Mammogram, left breast, cranio-caudal view. 23-year-old patient.
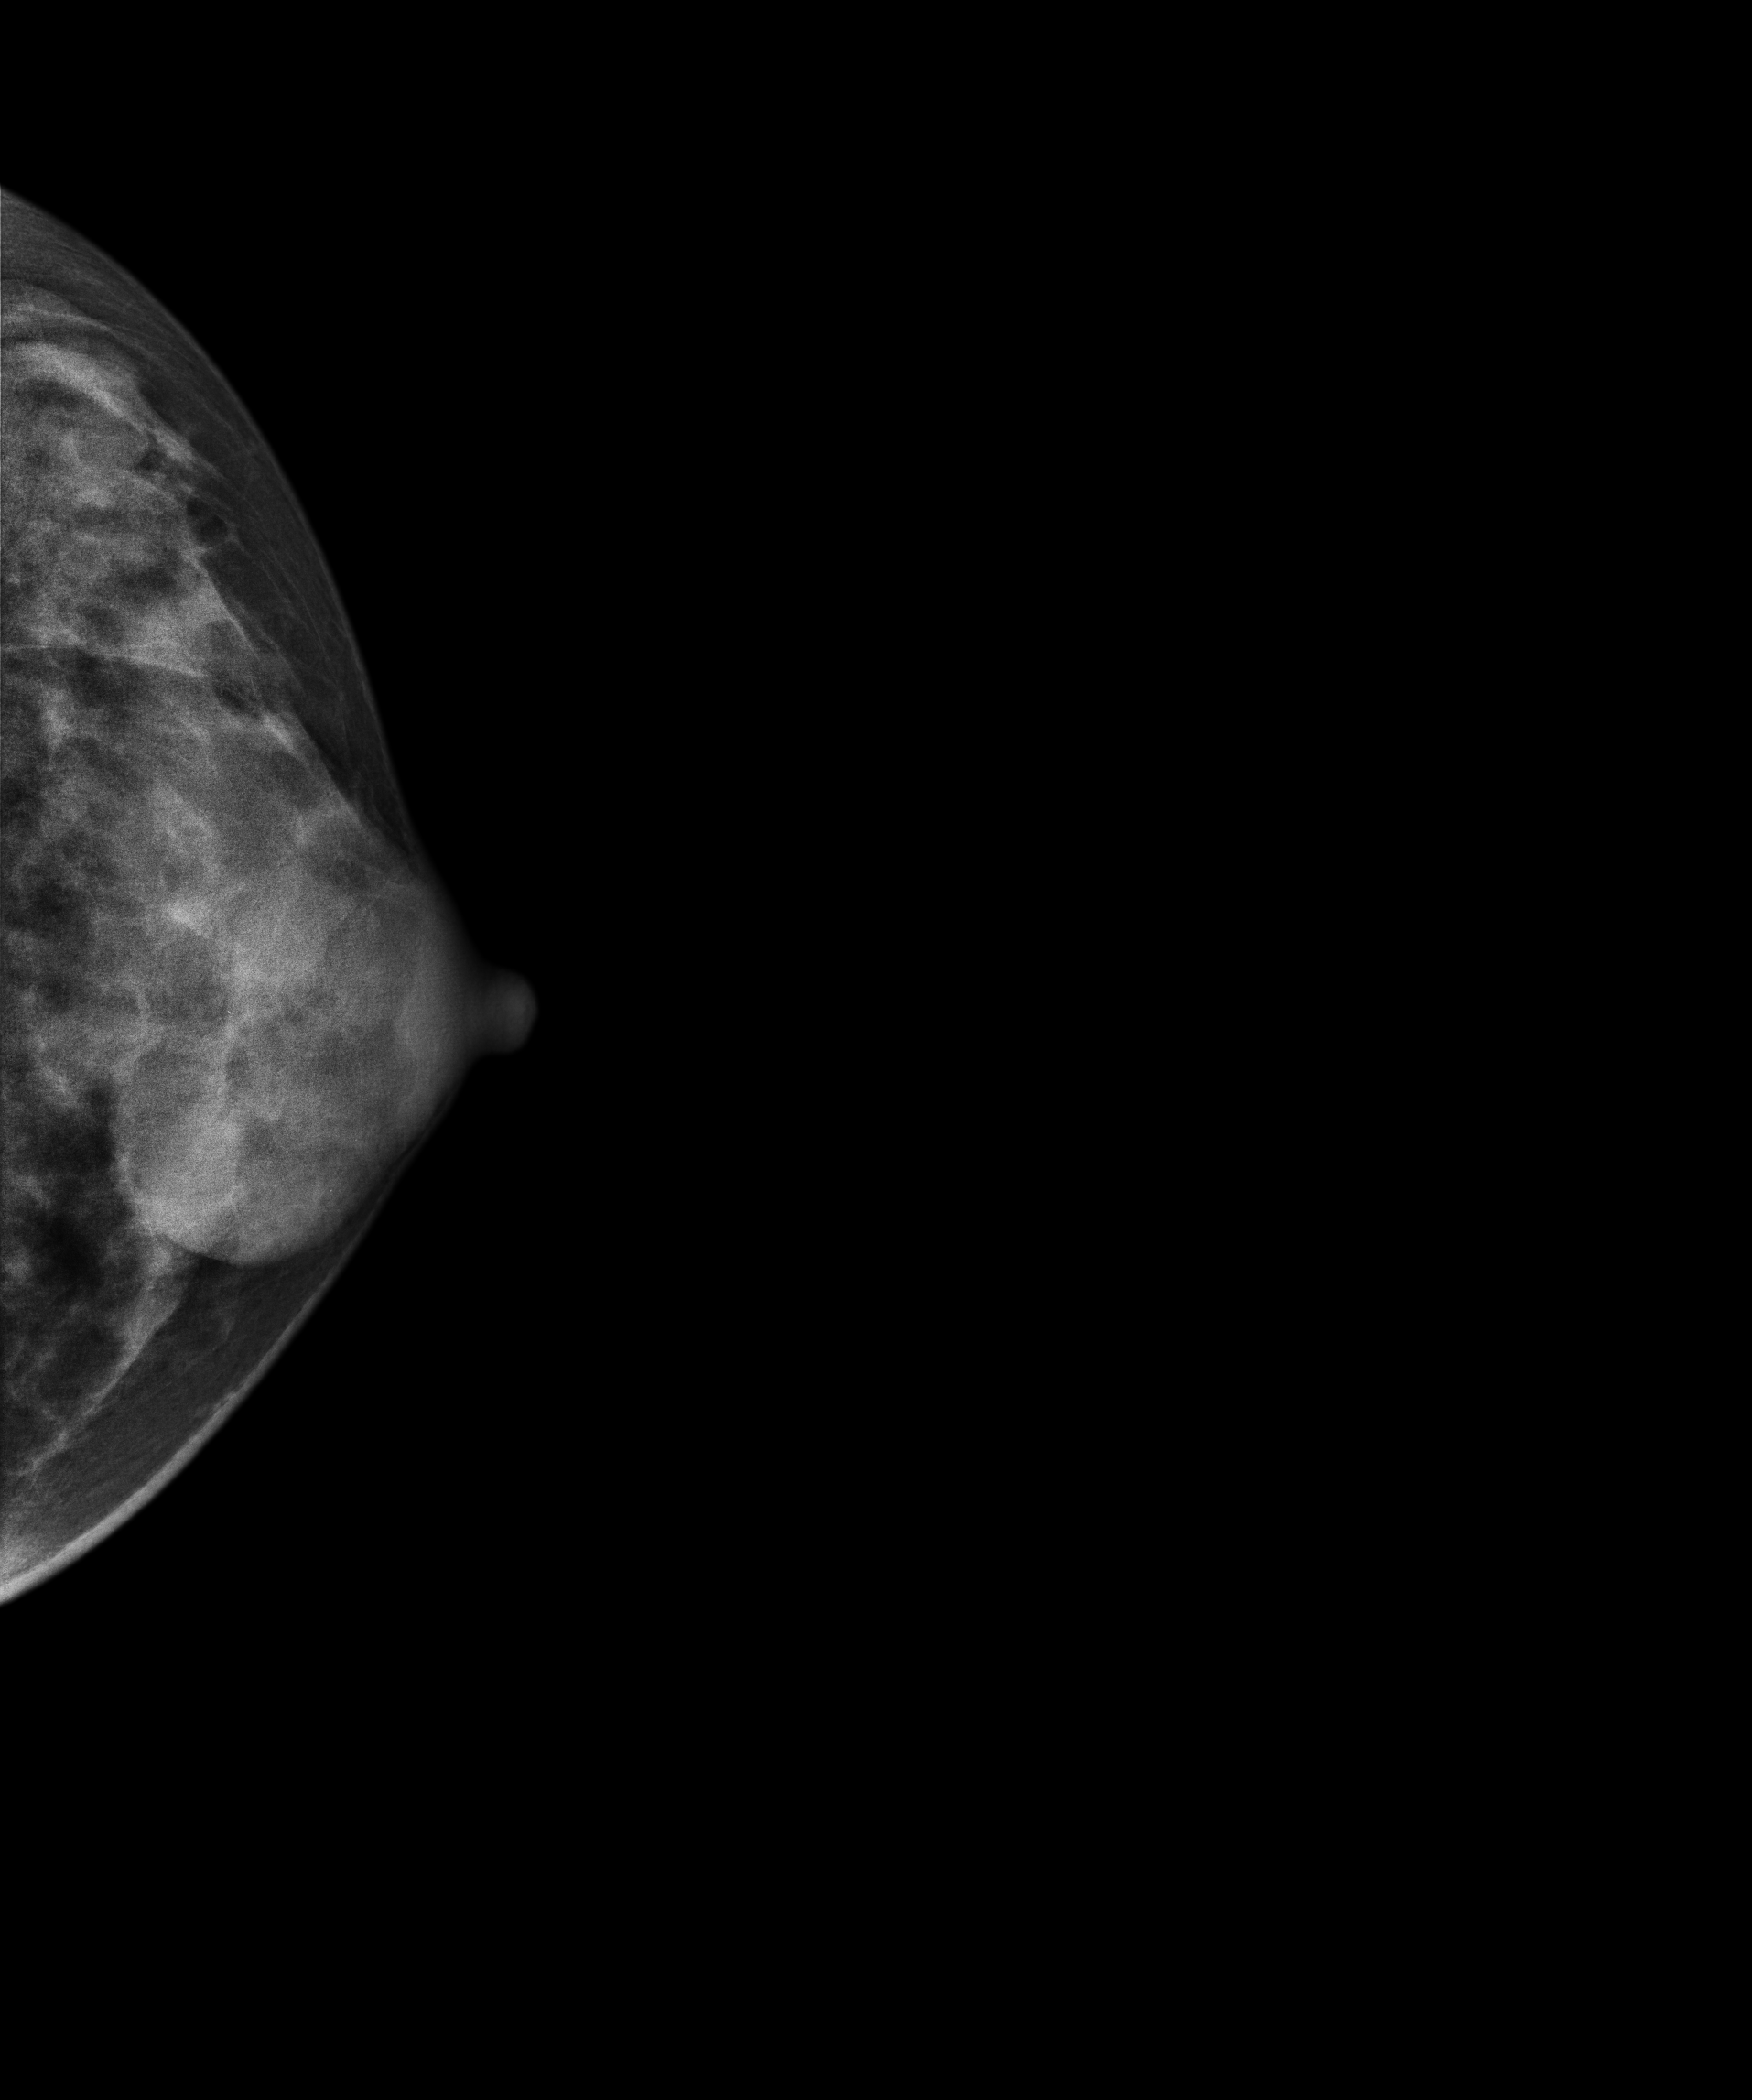
This breast has a mass, biopsy-confirmed benign.